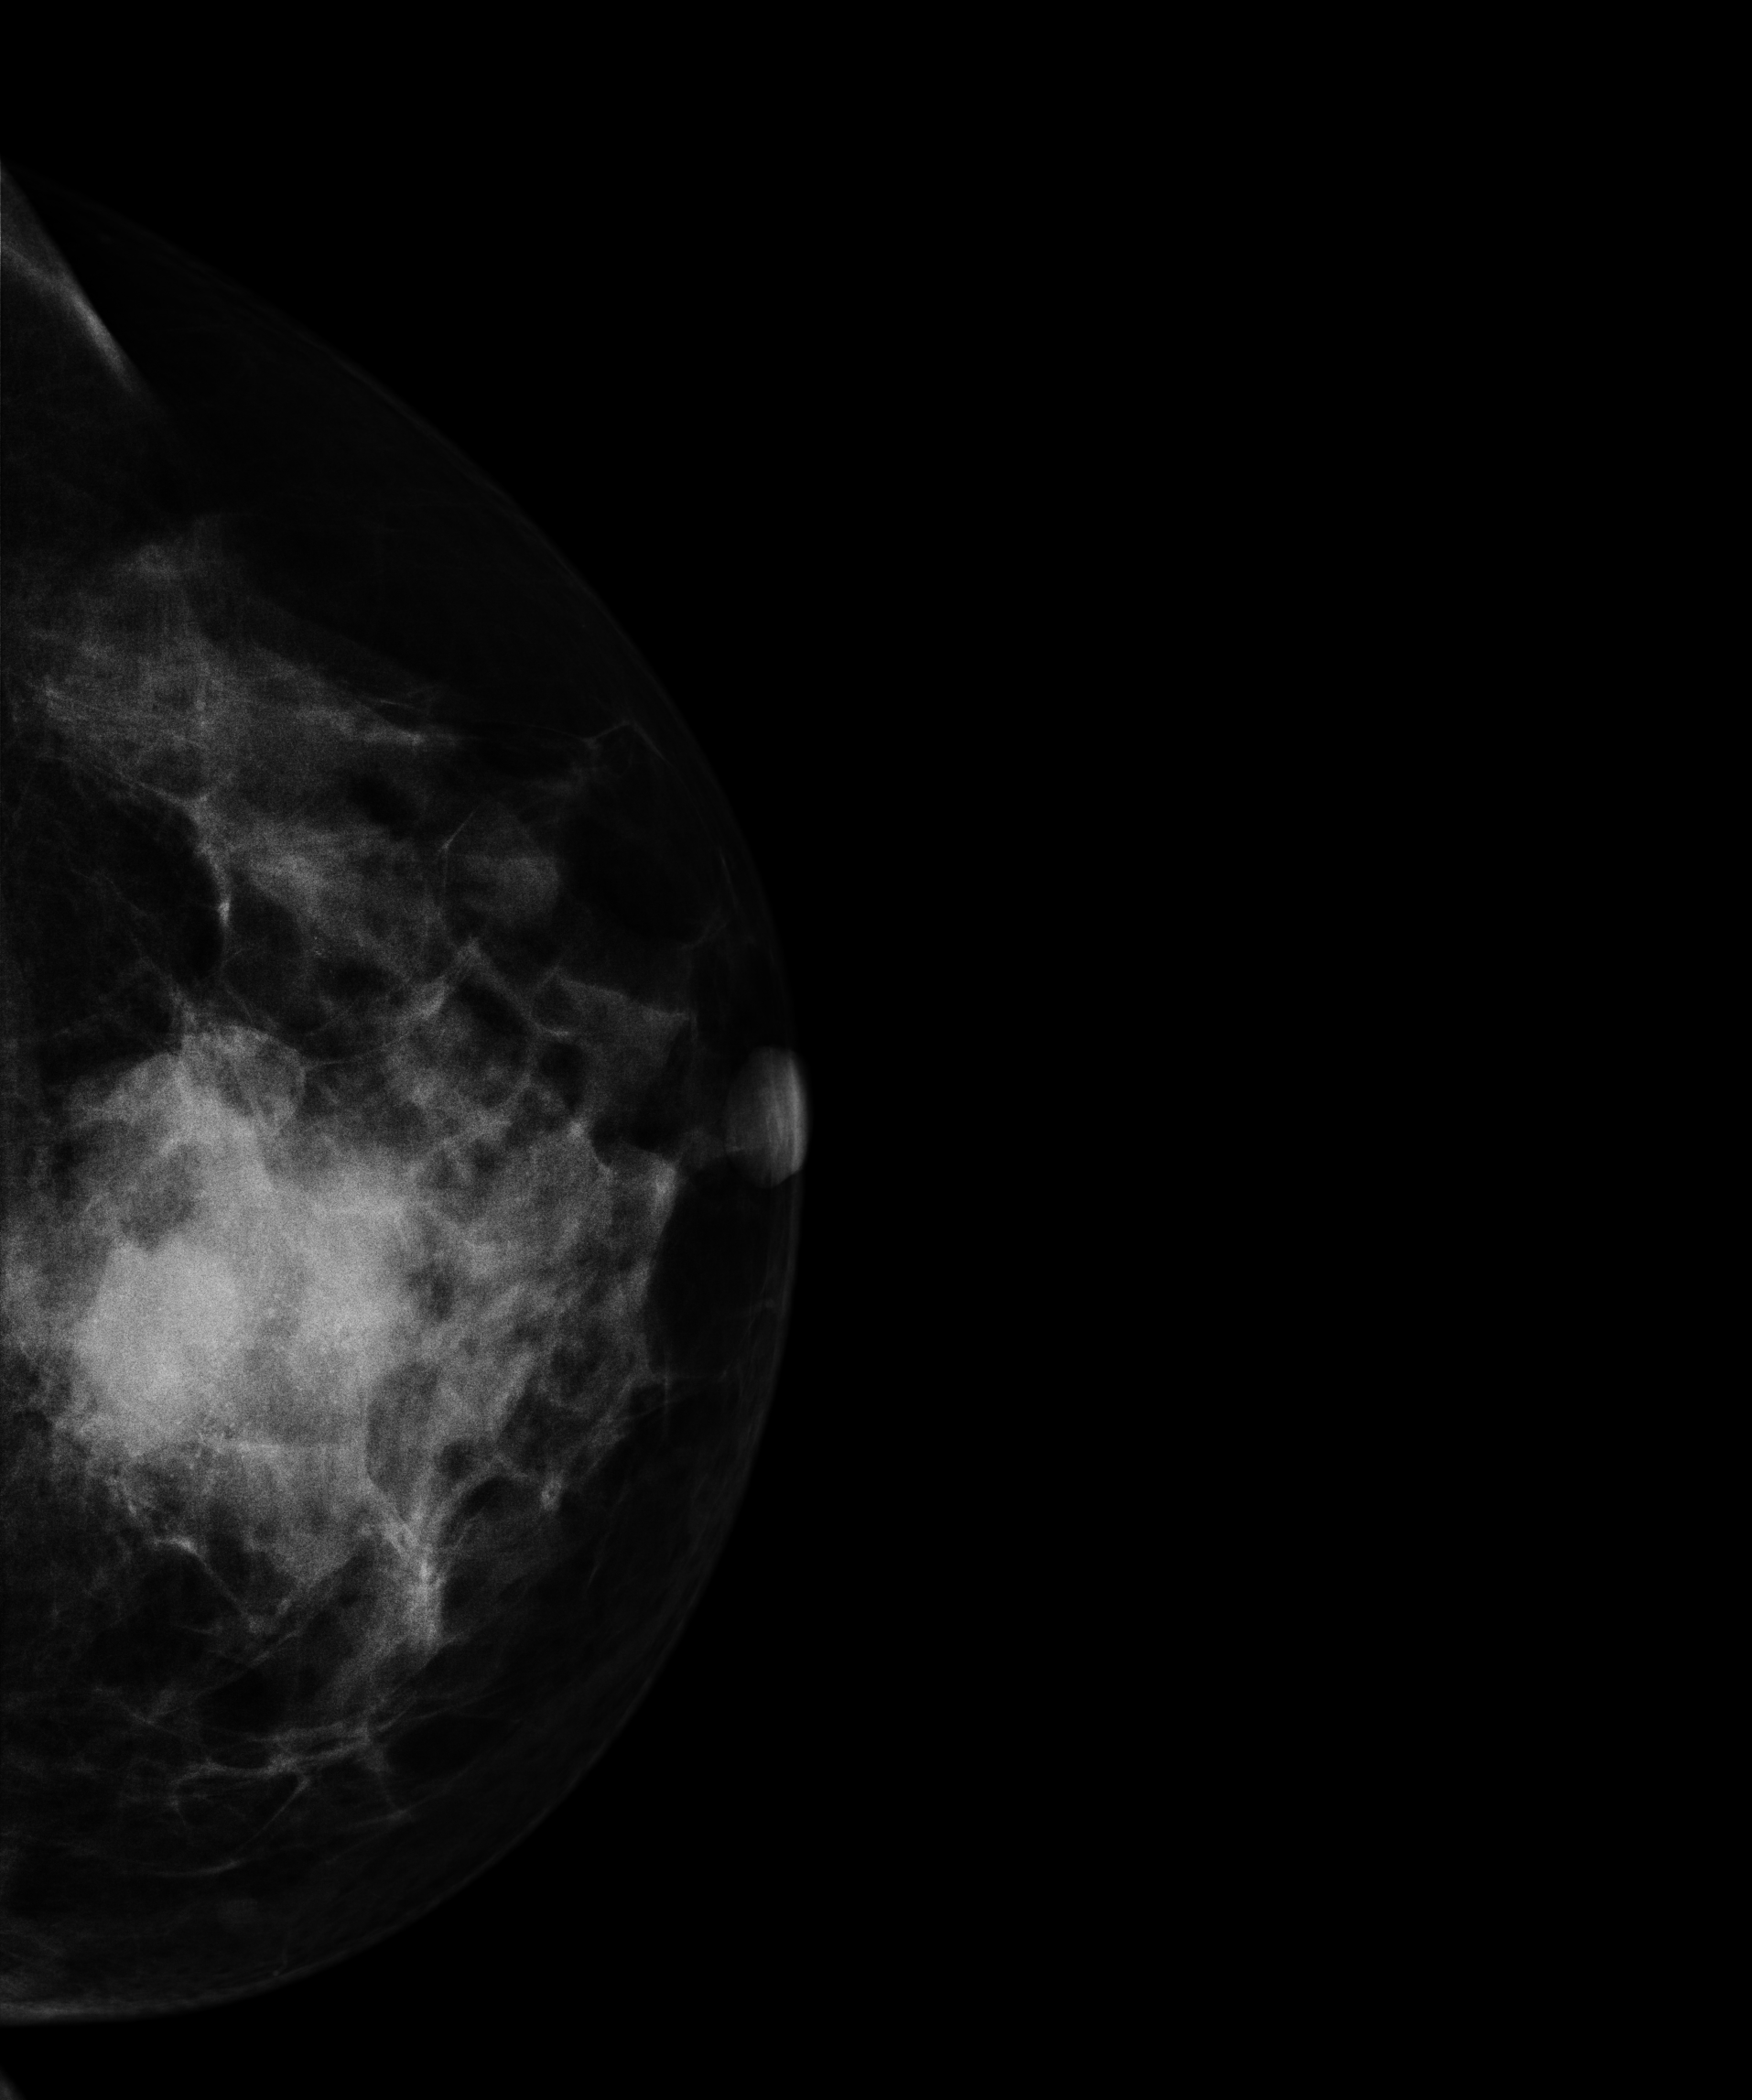
CC mammogram of the left breast. Patient age 48.
This breast has a mass and calcifications, histologically confirmed malignant. Molecular subtype: HER2-enriched.